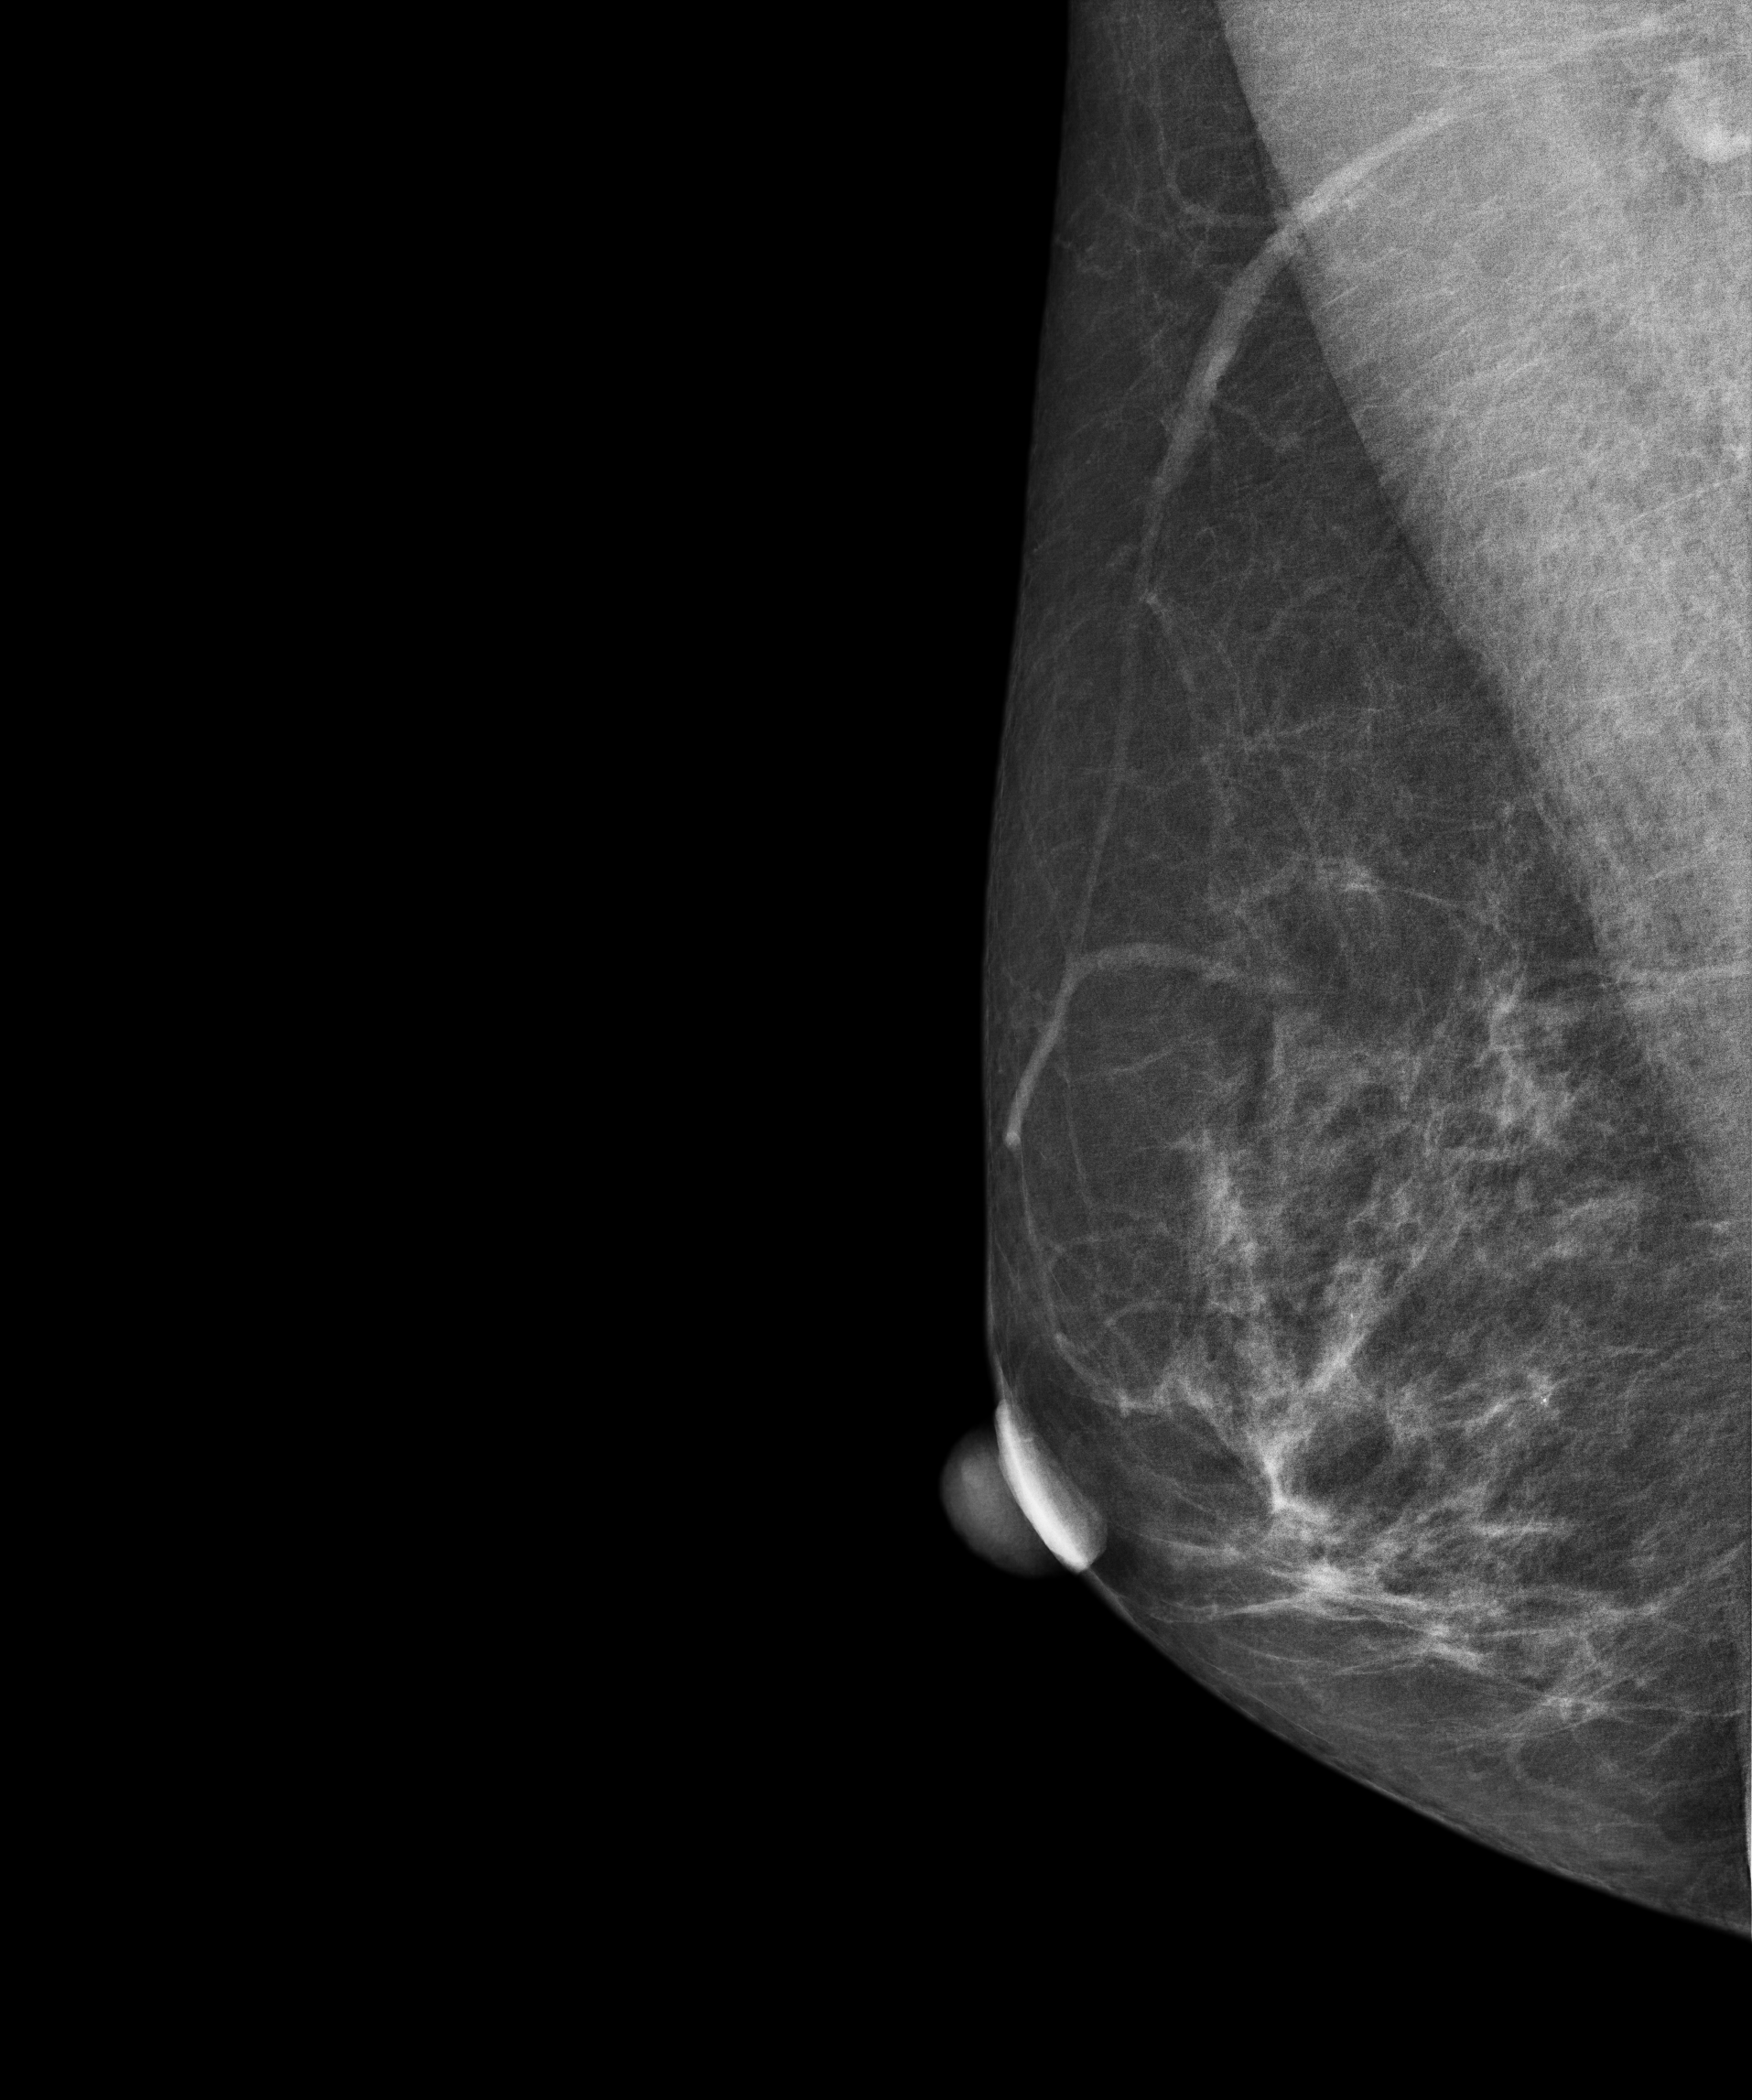
Mammogram, right breast, MLO view. 59-year-old patient.
Contralateral breast — no documented abnormality on this side.